Mammogram, left breast, MLO view. Patient age 31.
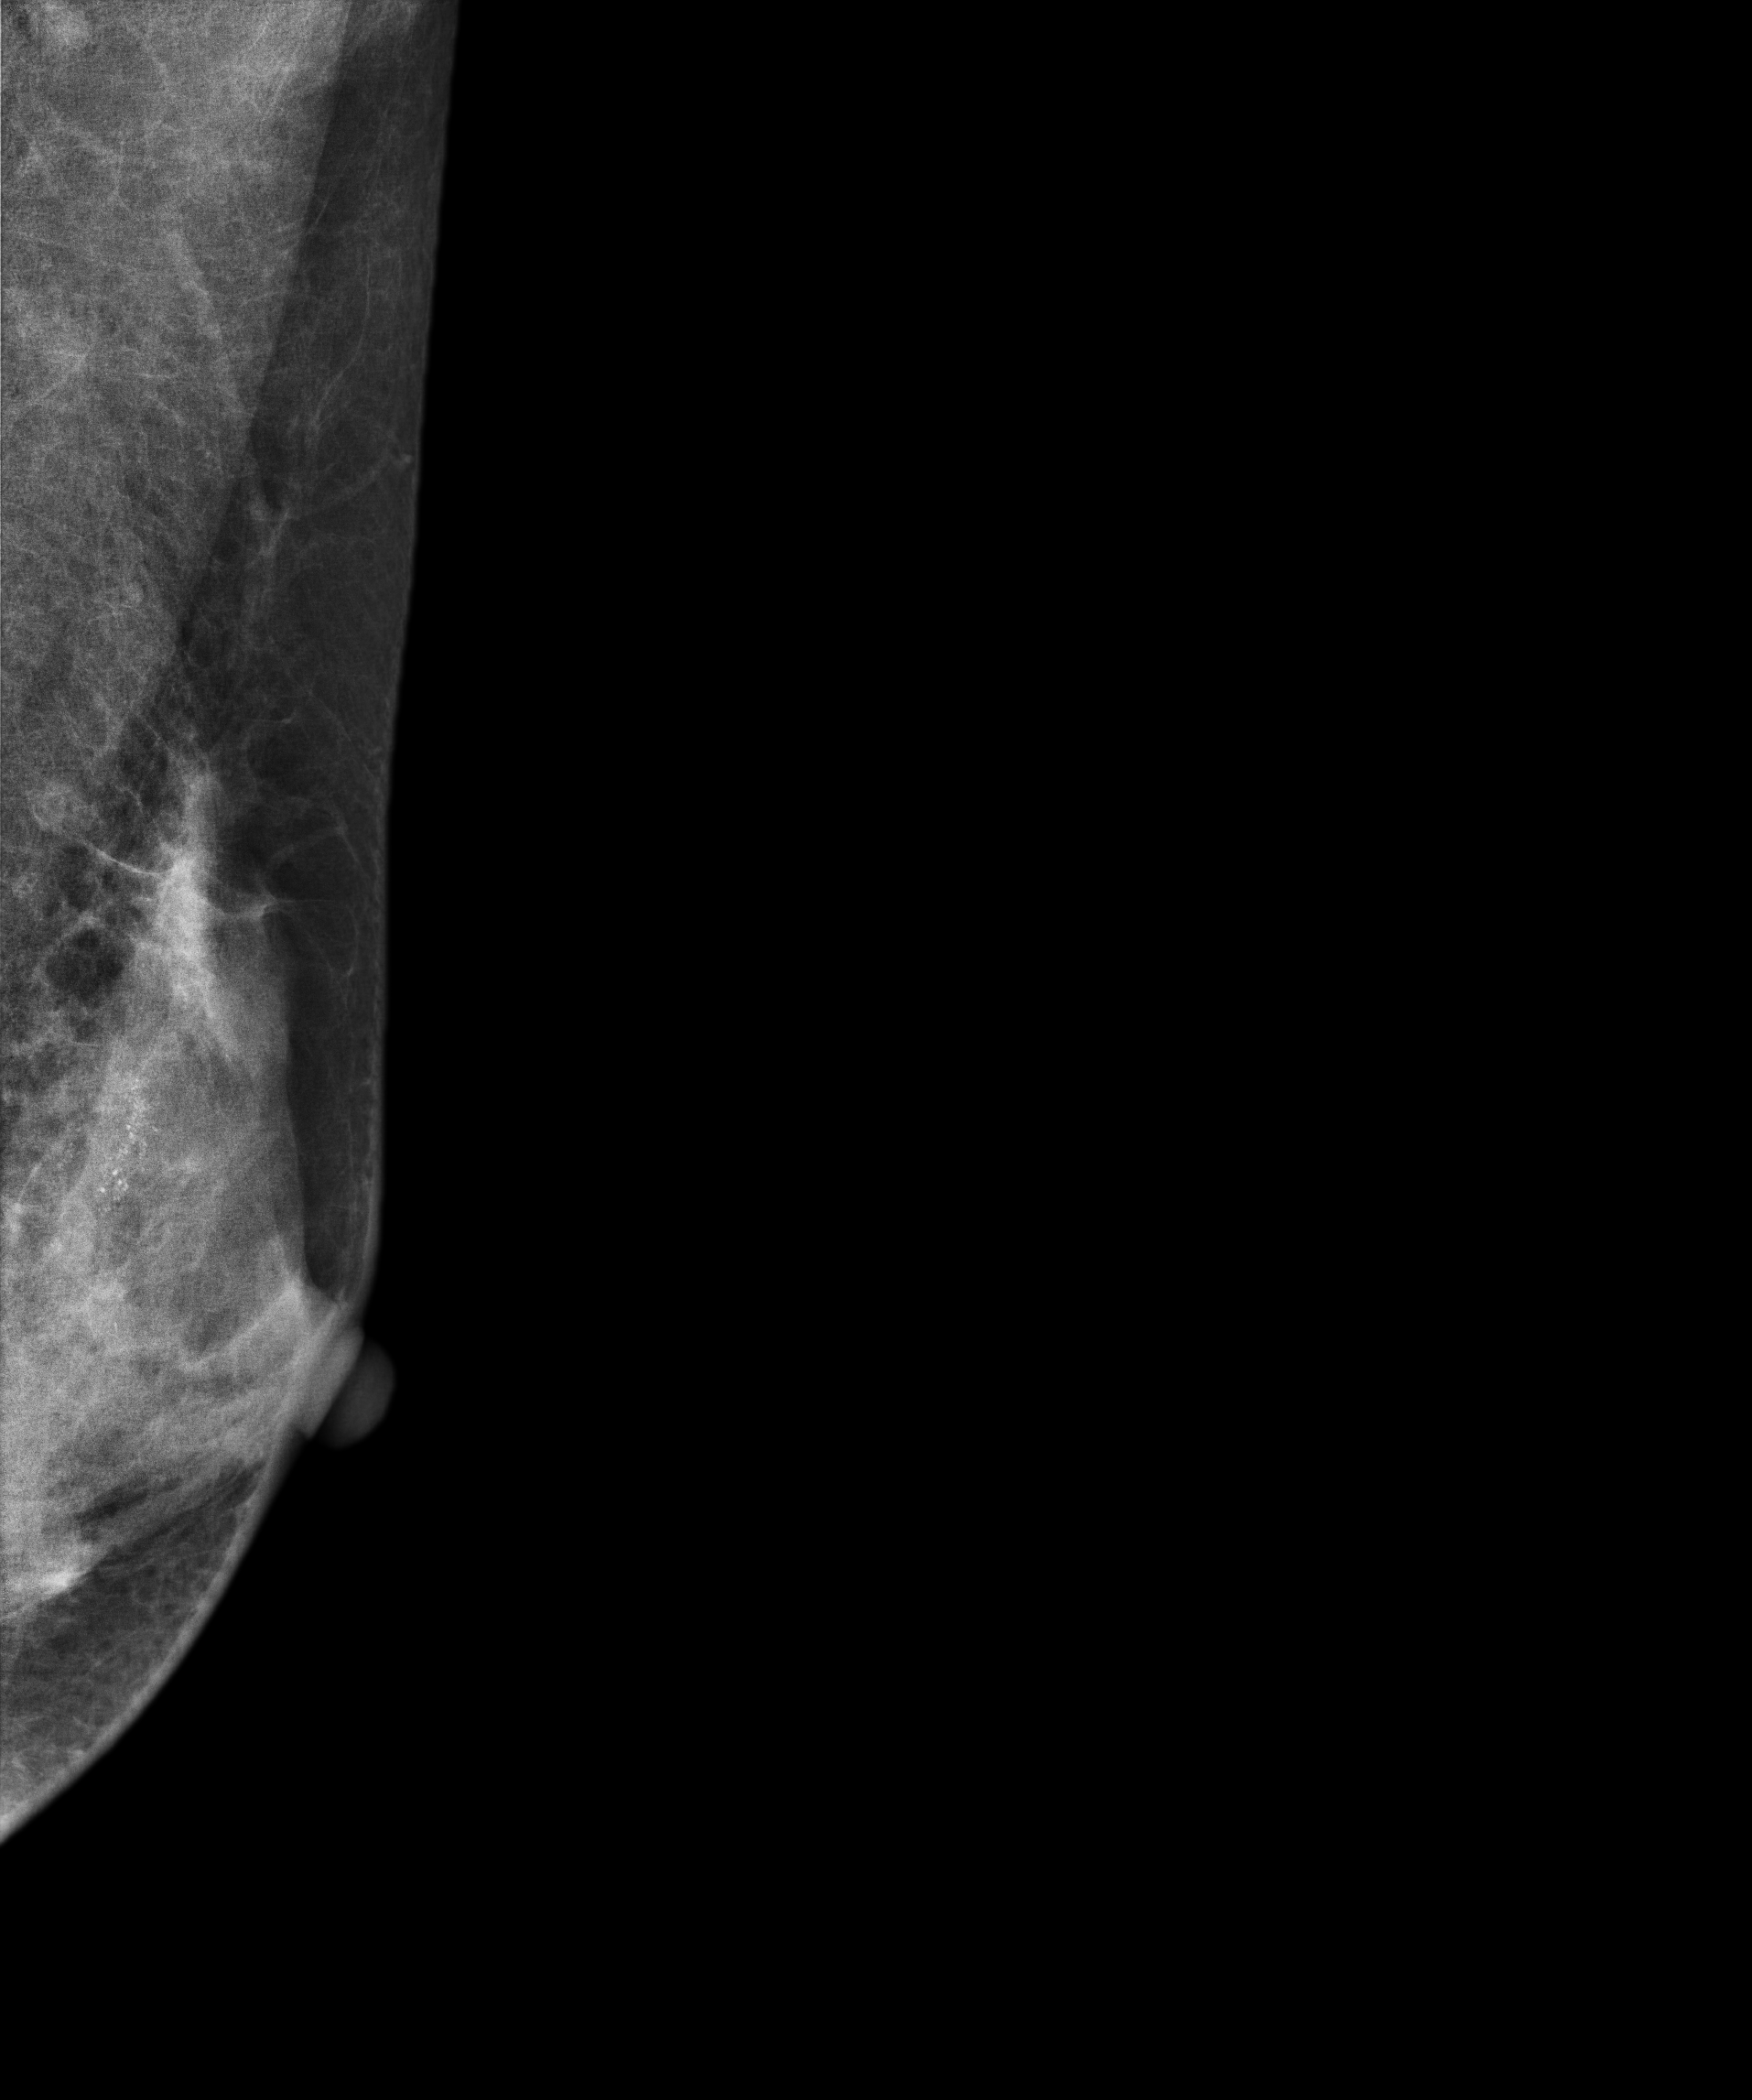
This breast has calcifications, pathology-confirmed malignant. Molecular subtype: luminal A.